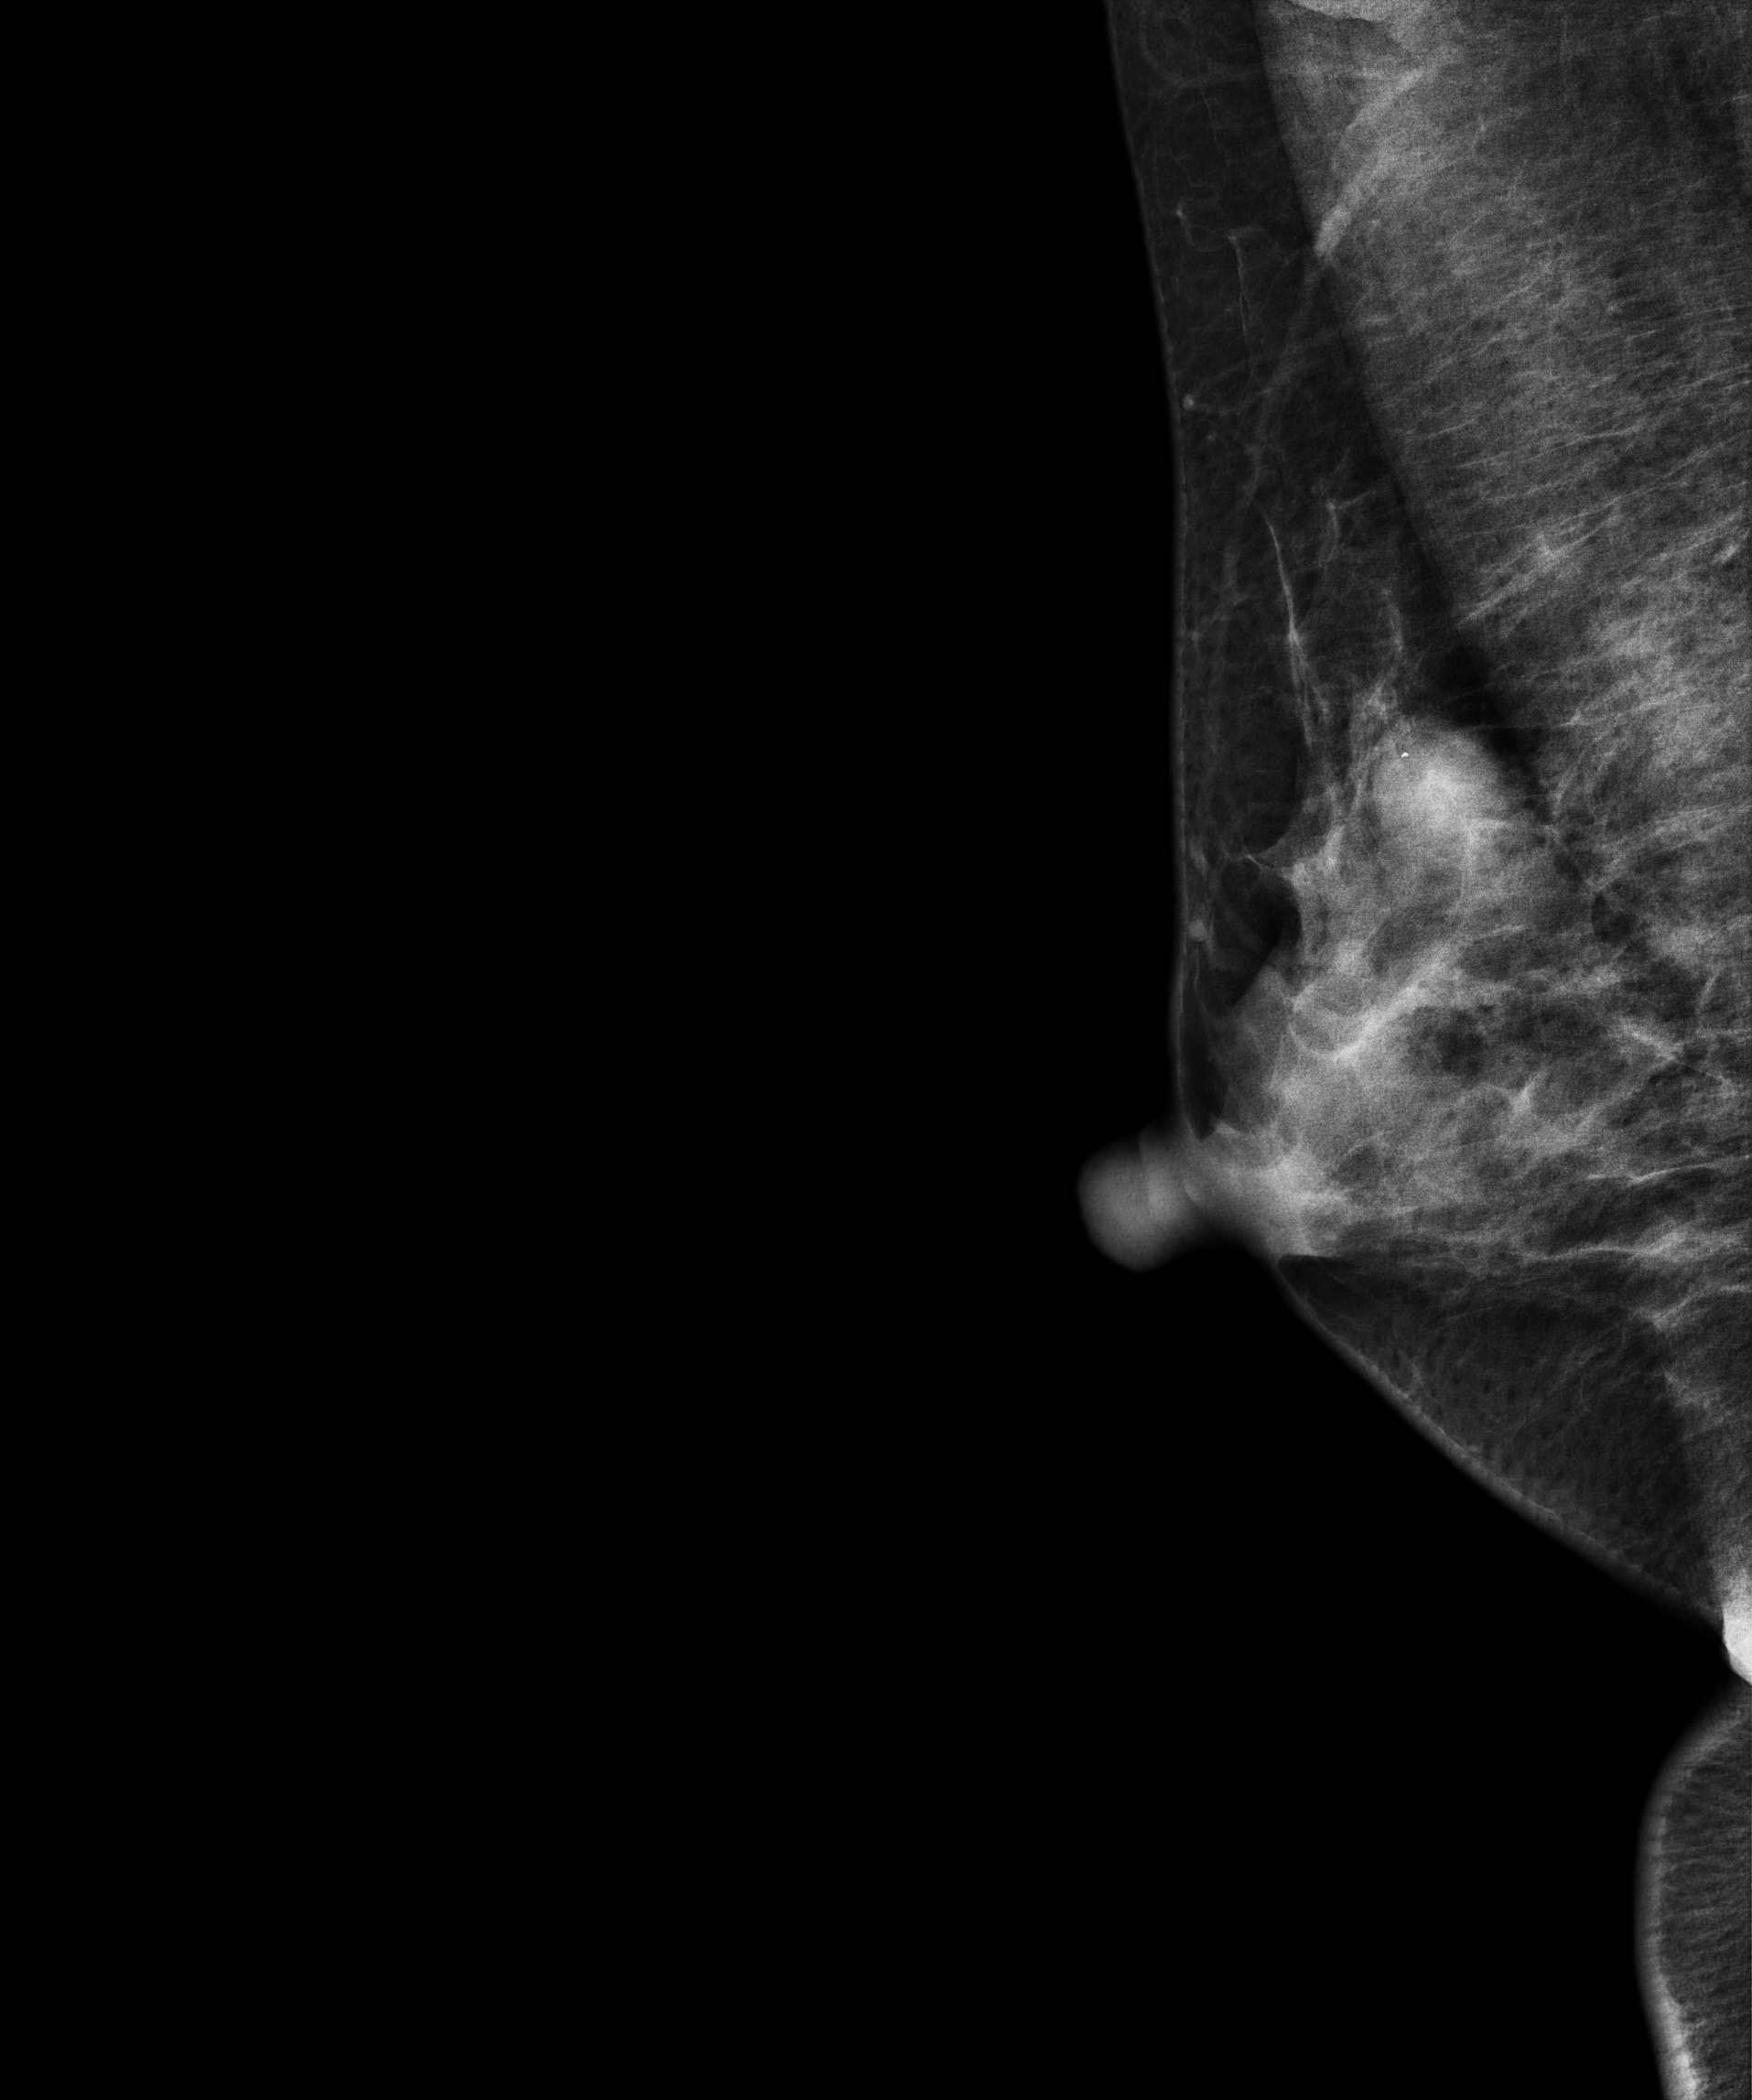
Medio-lateral oblique mammogram of the right breast. Patient age 44.
This breast has a mass, biopsy-proven benign.